Cranio-caudal mammogram of the left breast. 51 y/o patient.
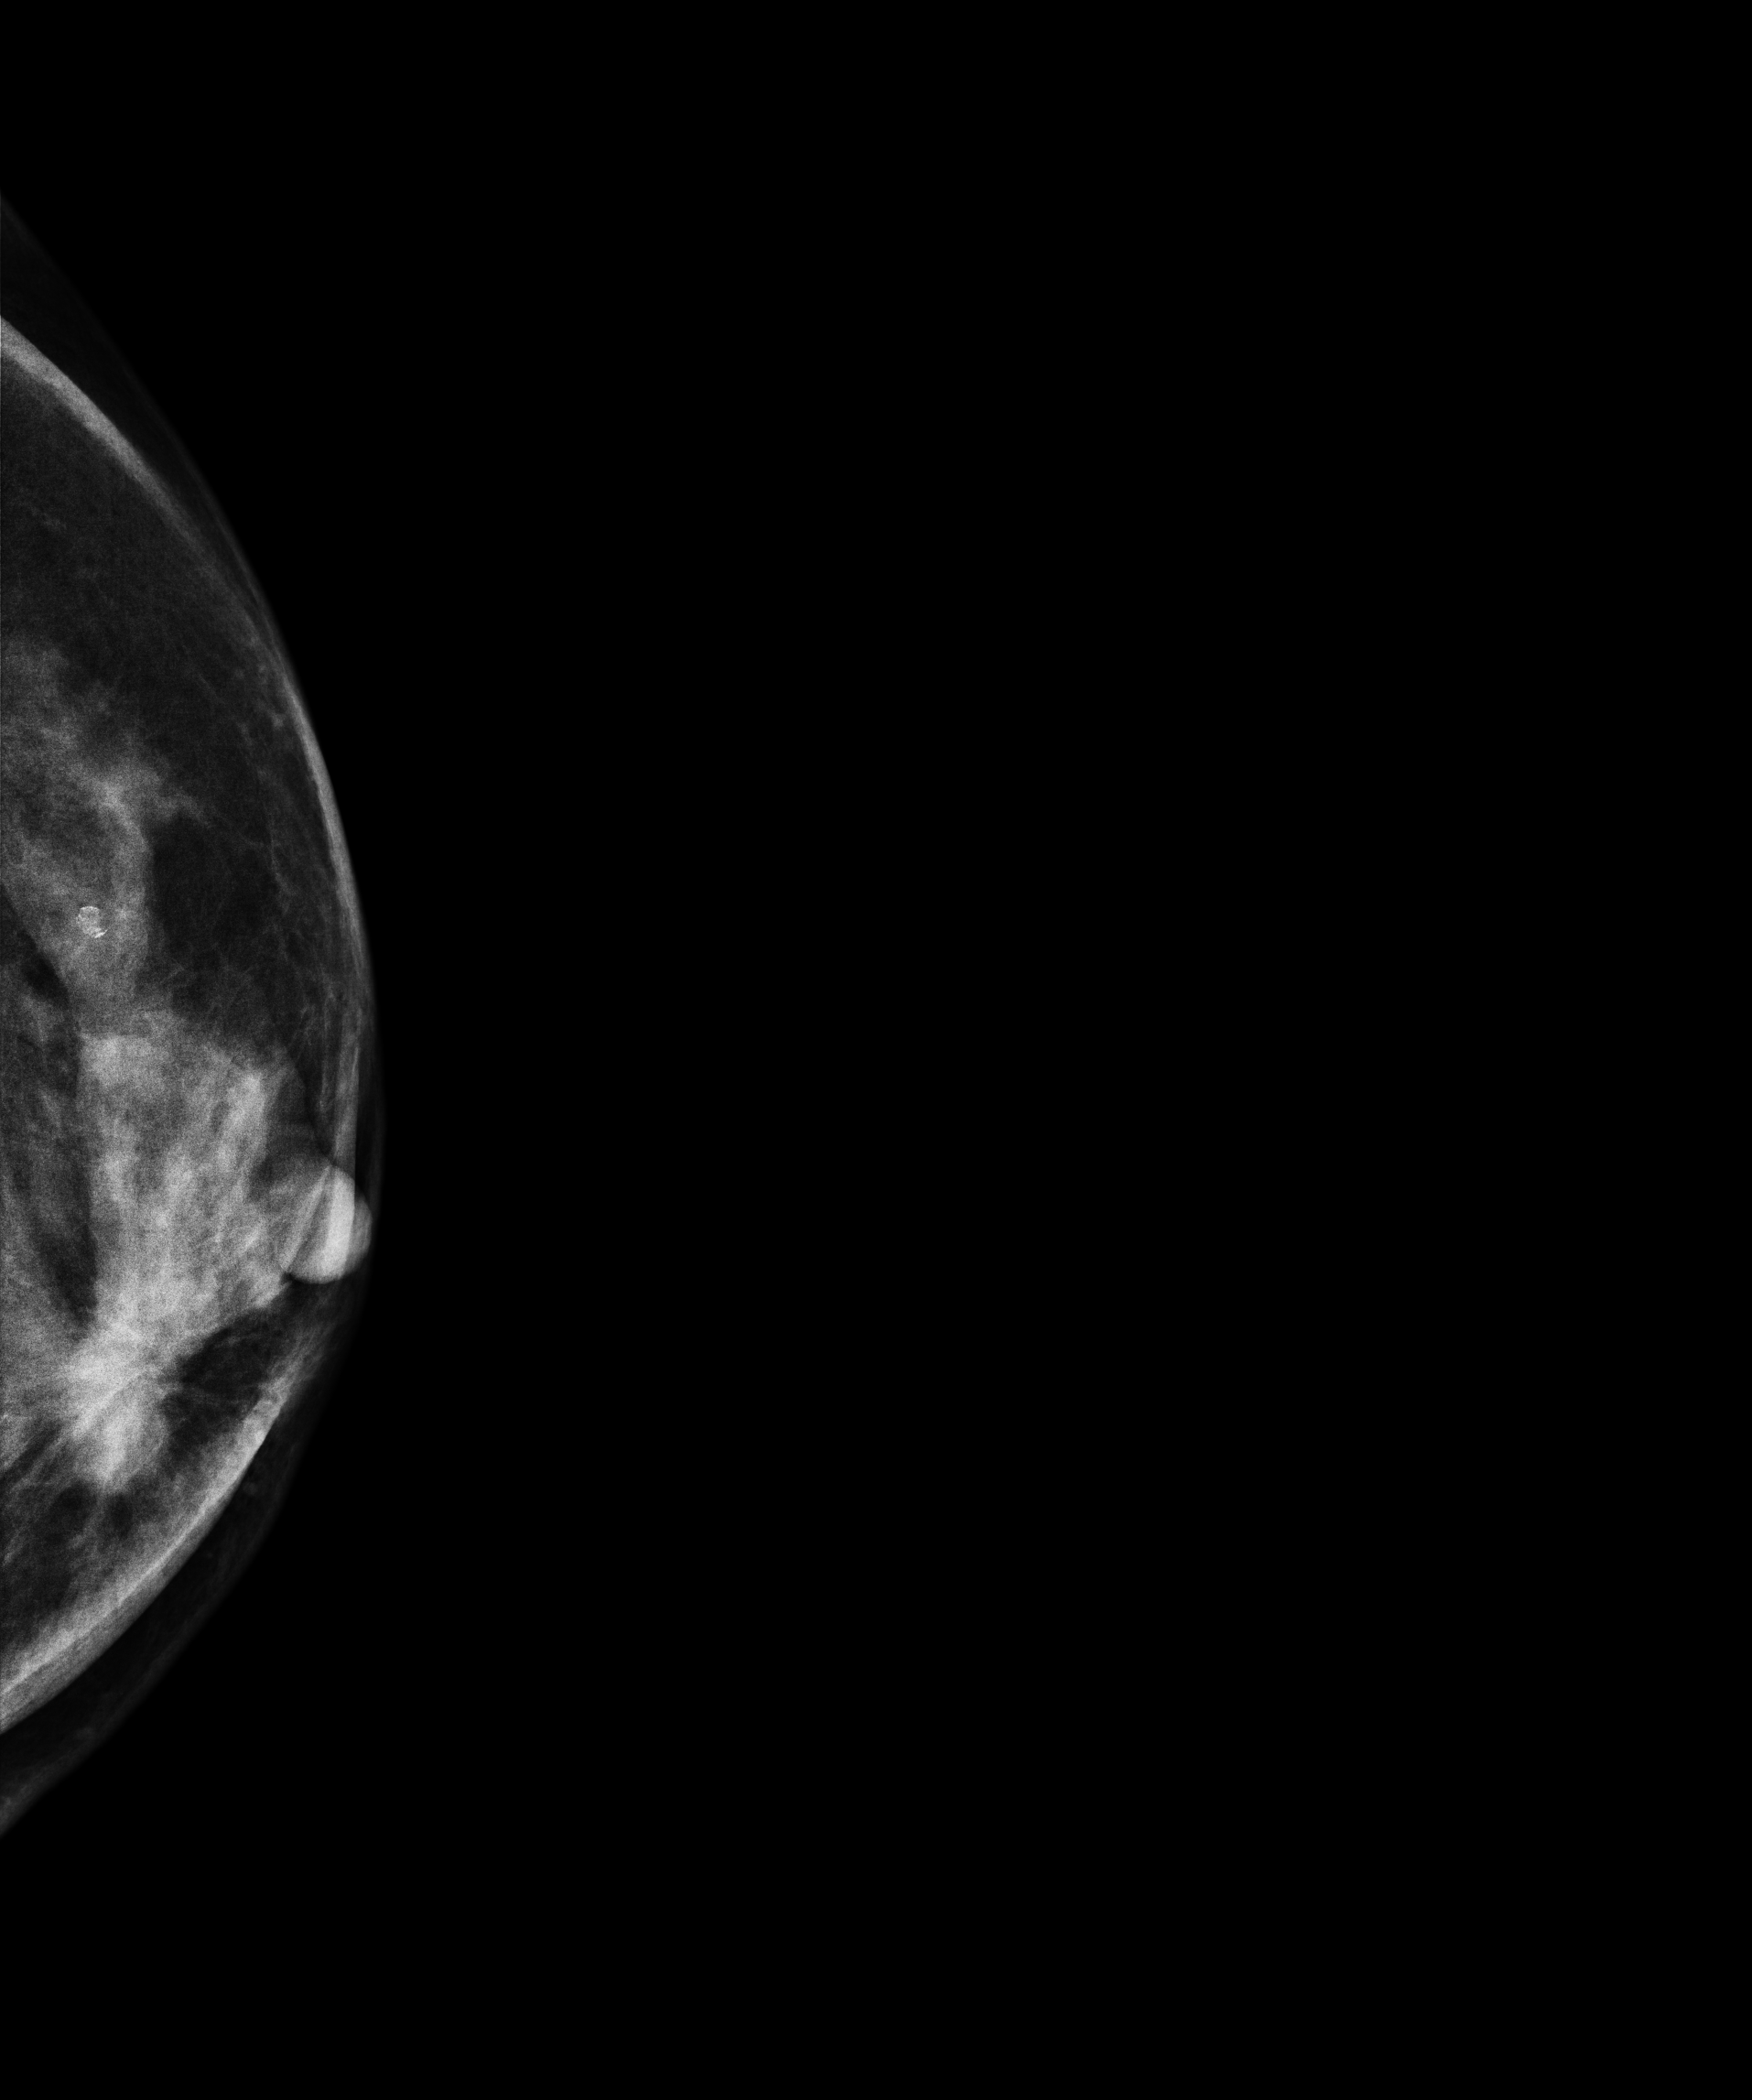
This breast has a mass, biopsy-confirmed malignant.